Medio-lateral oblique mammogram of the left breast. Patient age 58.
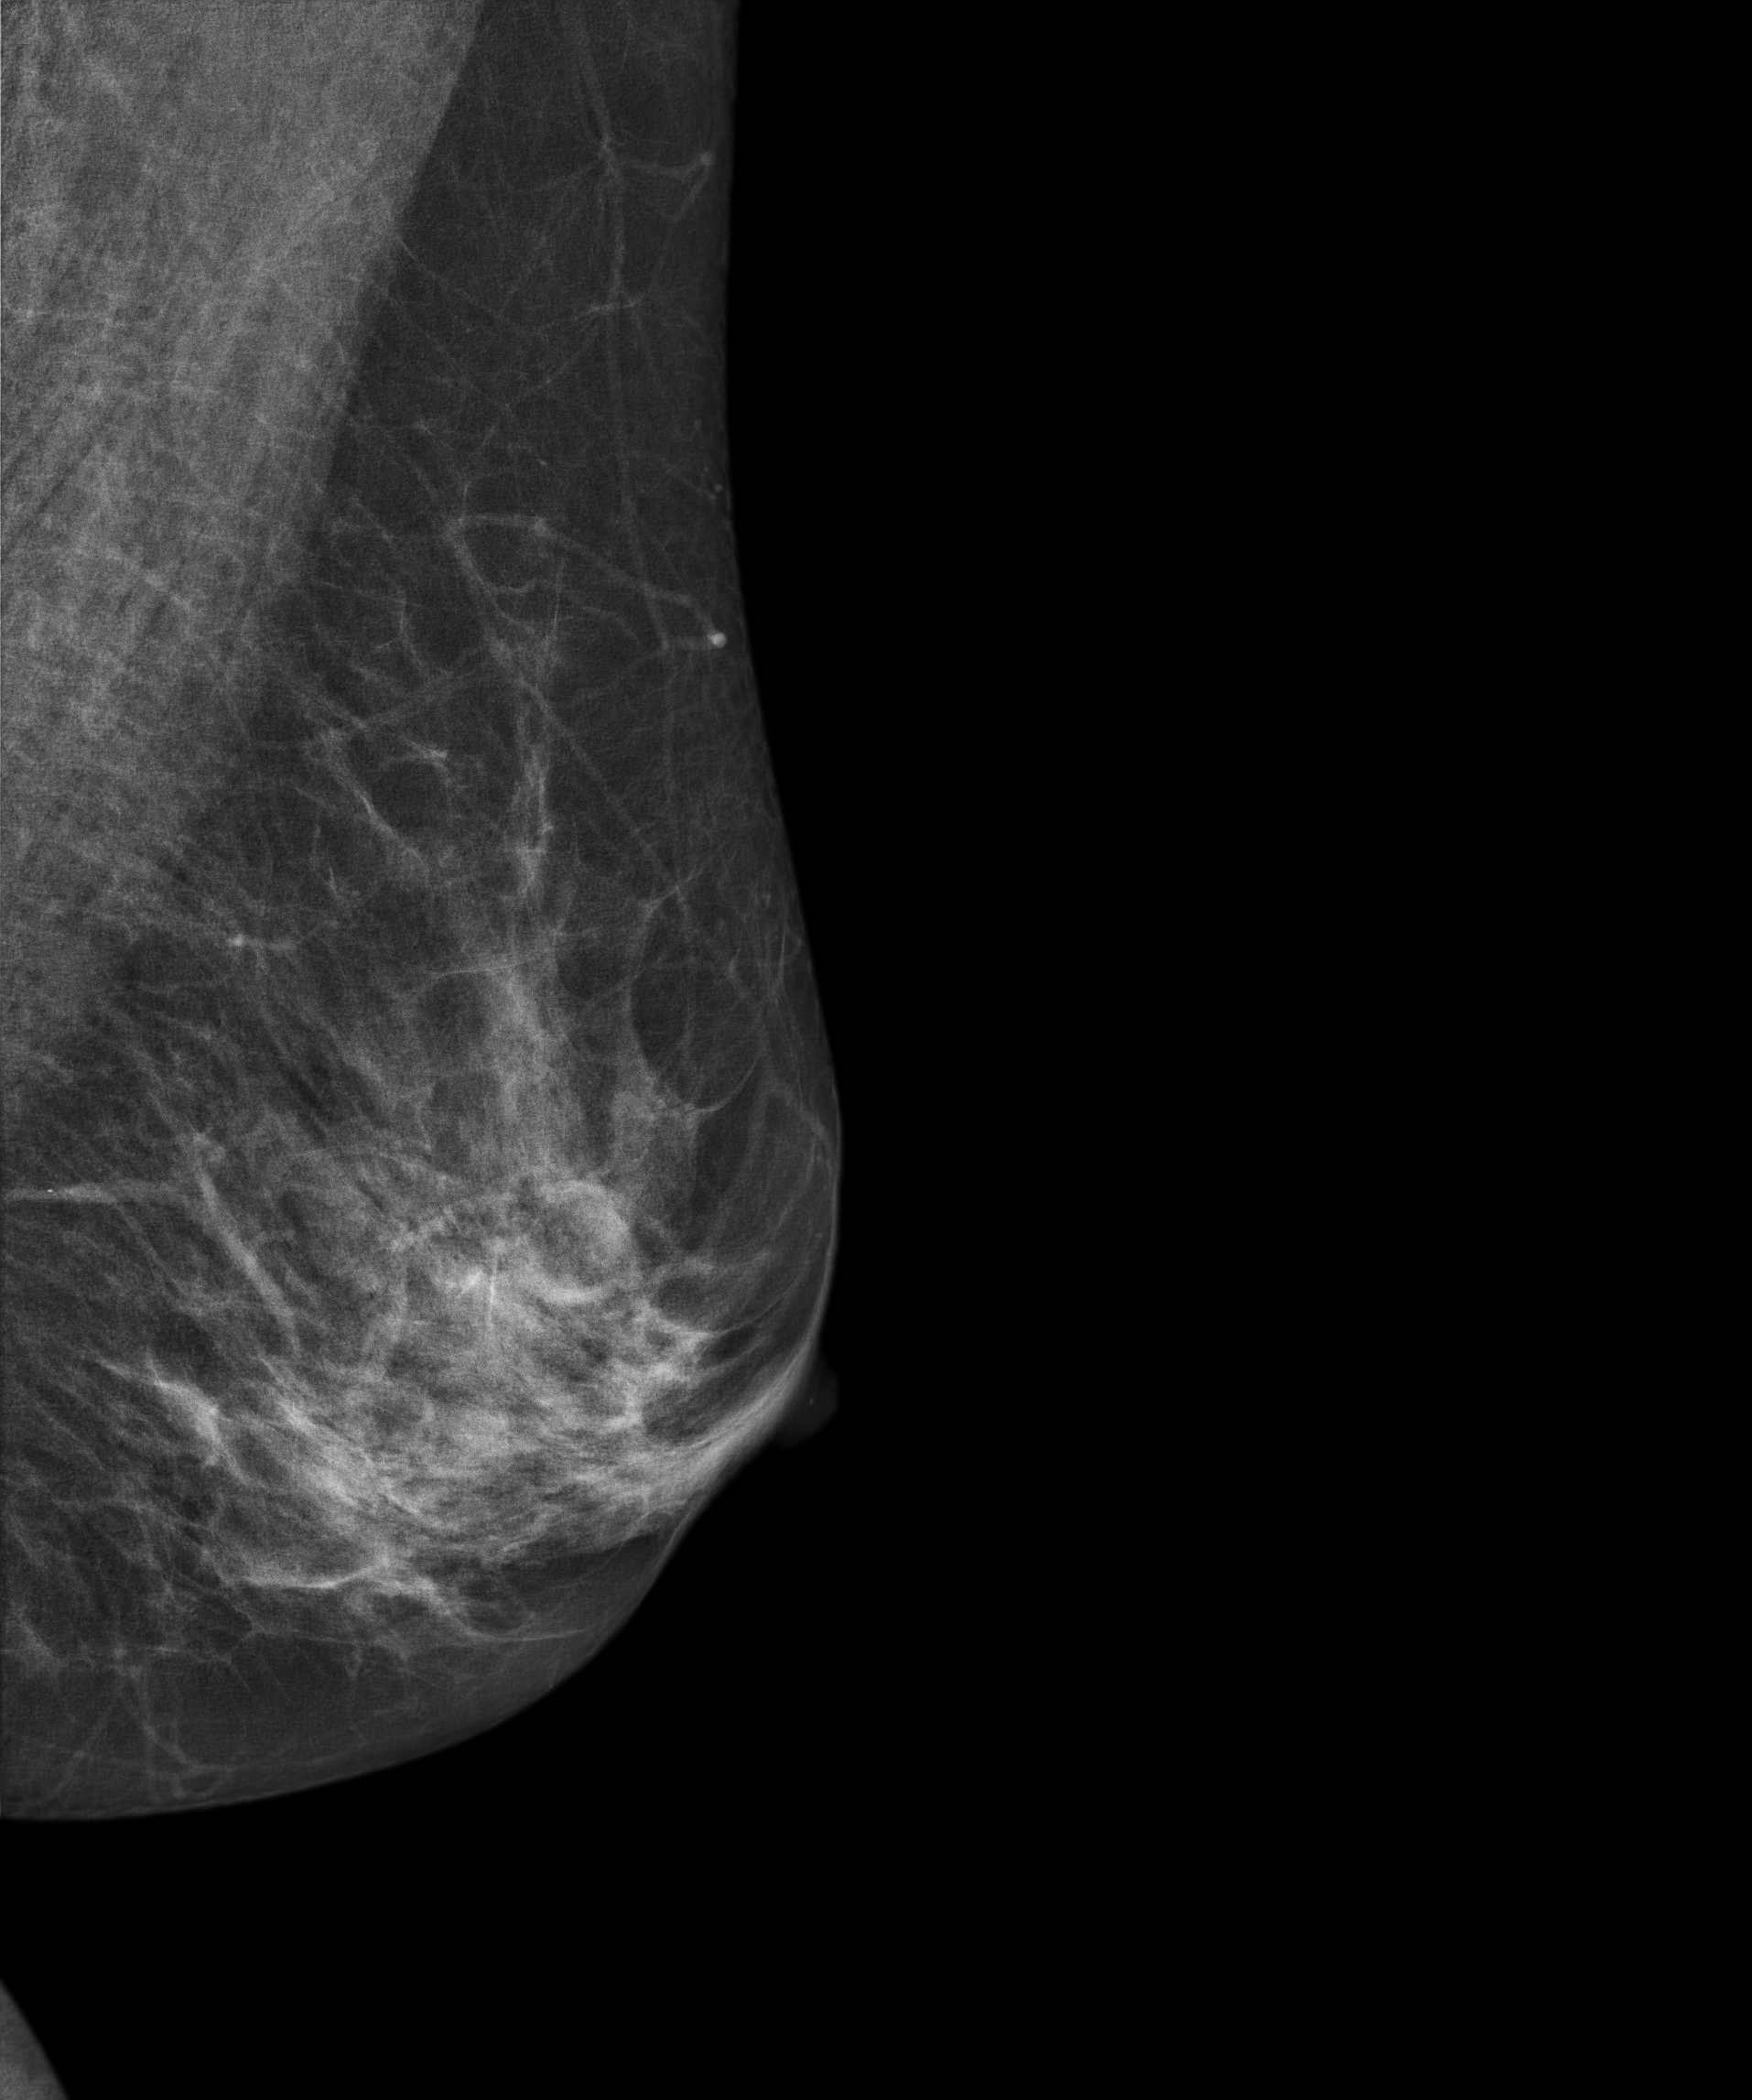
Contralateral breast — no documented abnormality on this side.